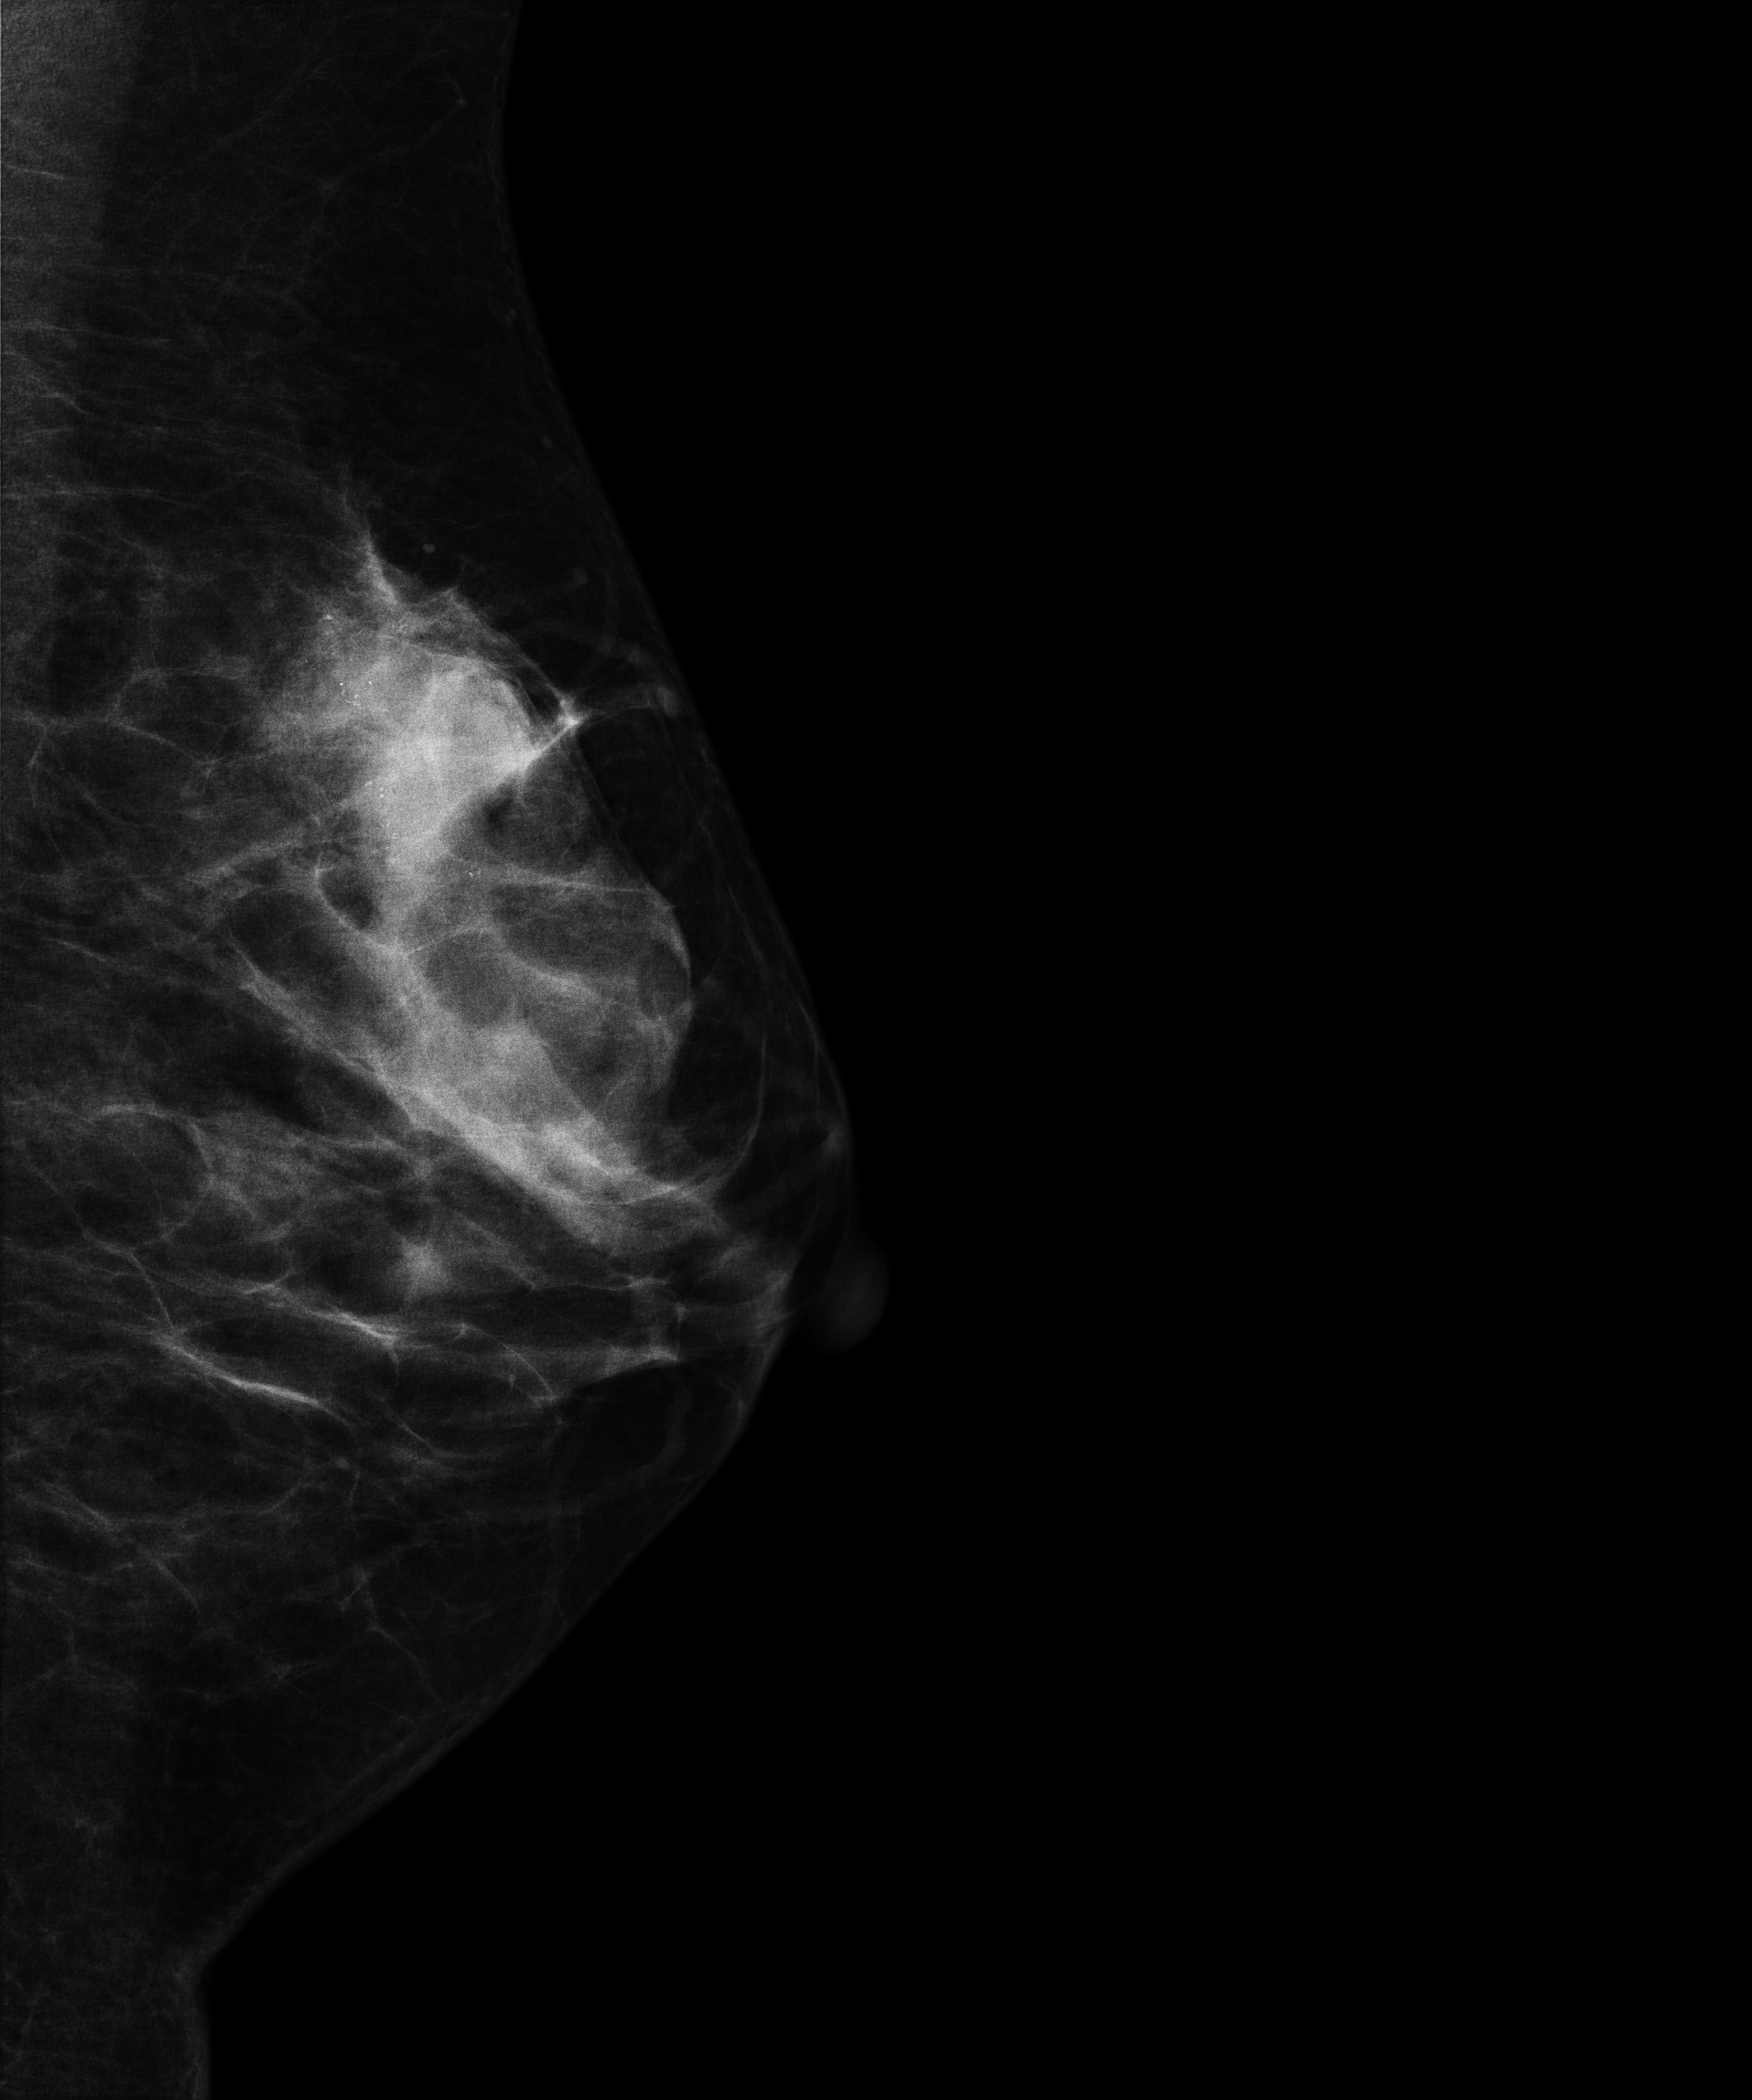
Left-breast mammogram, MLO. Patient age 52.
This breast has a mass and calcifications, histologically confirmed malignant. Molecular subtype: luminal B.